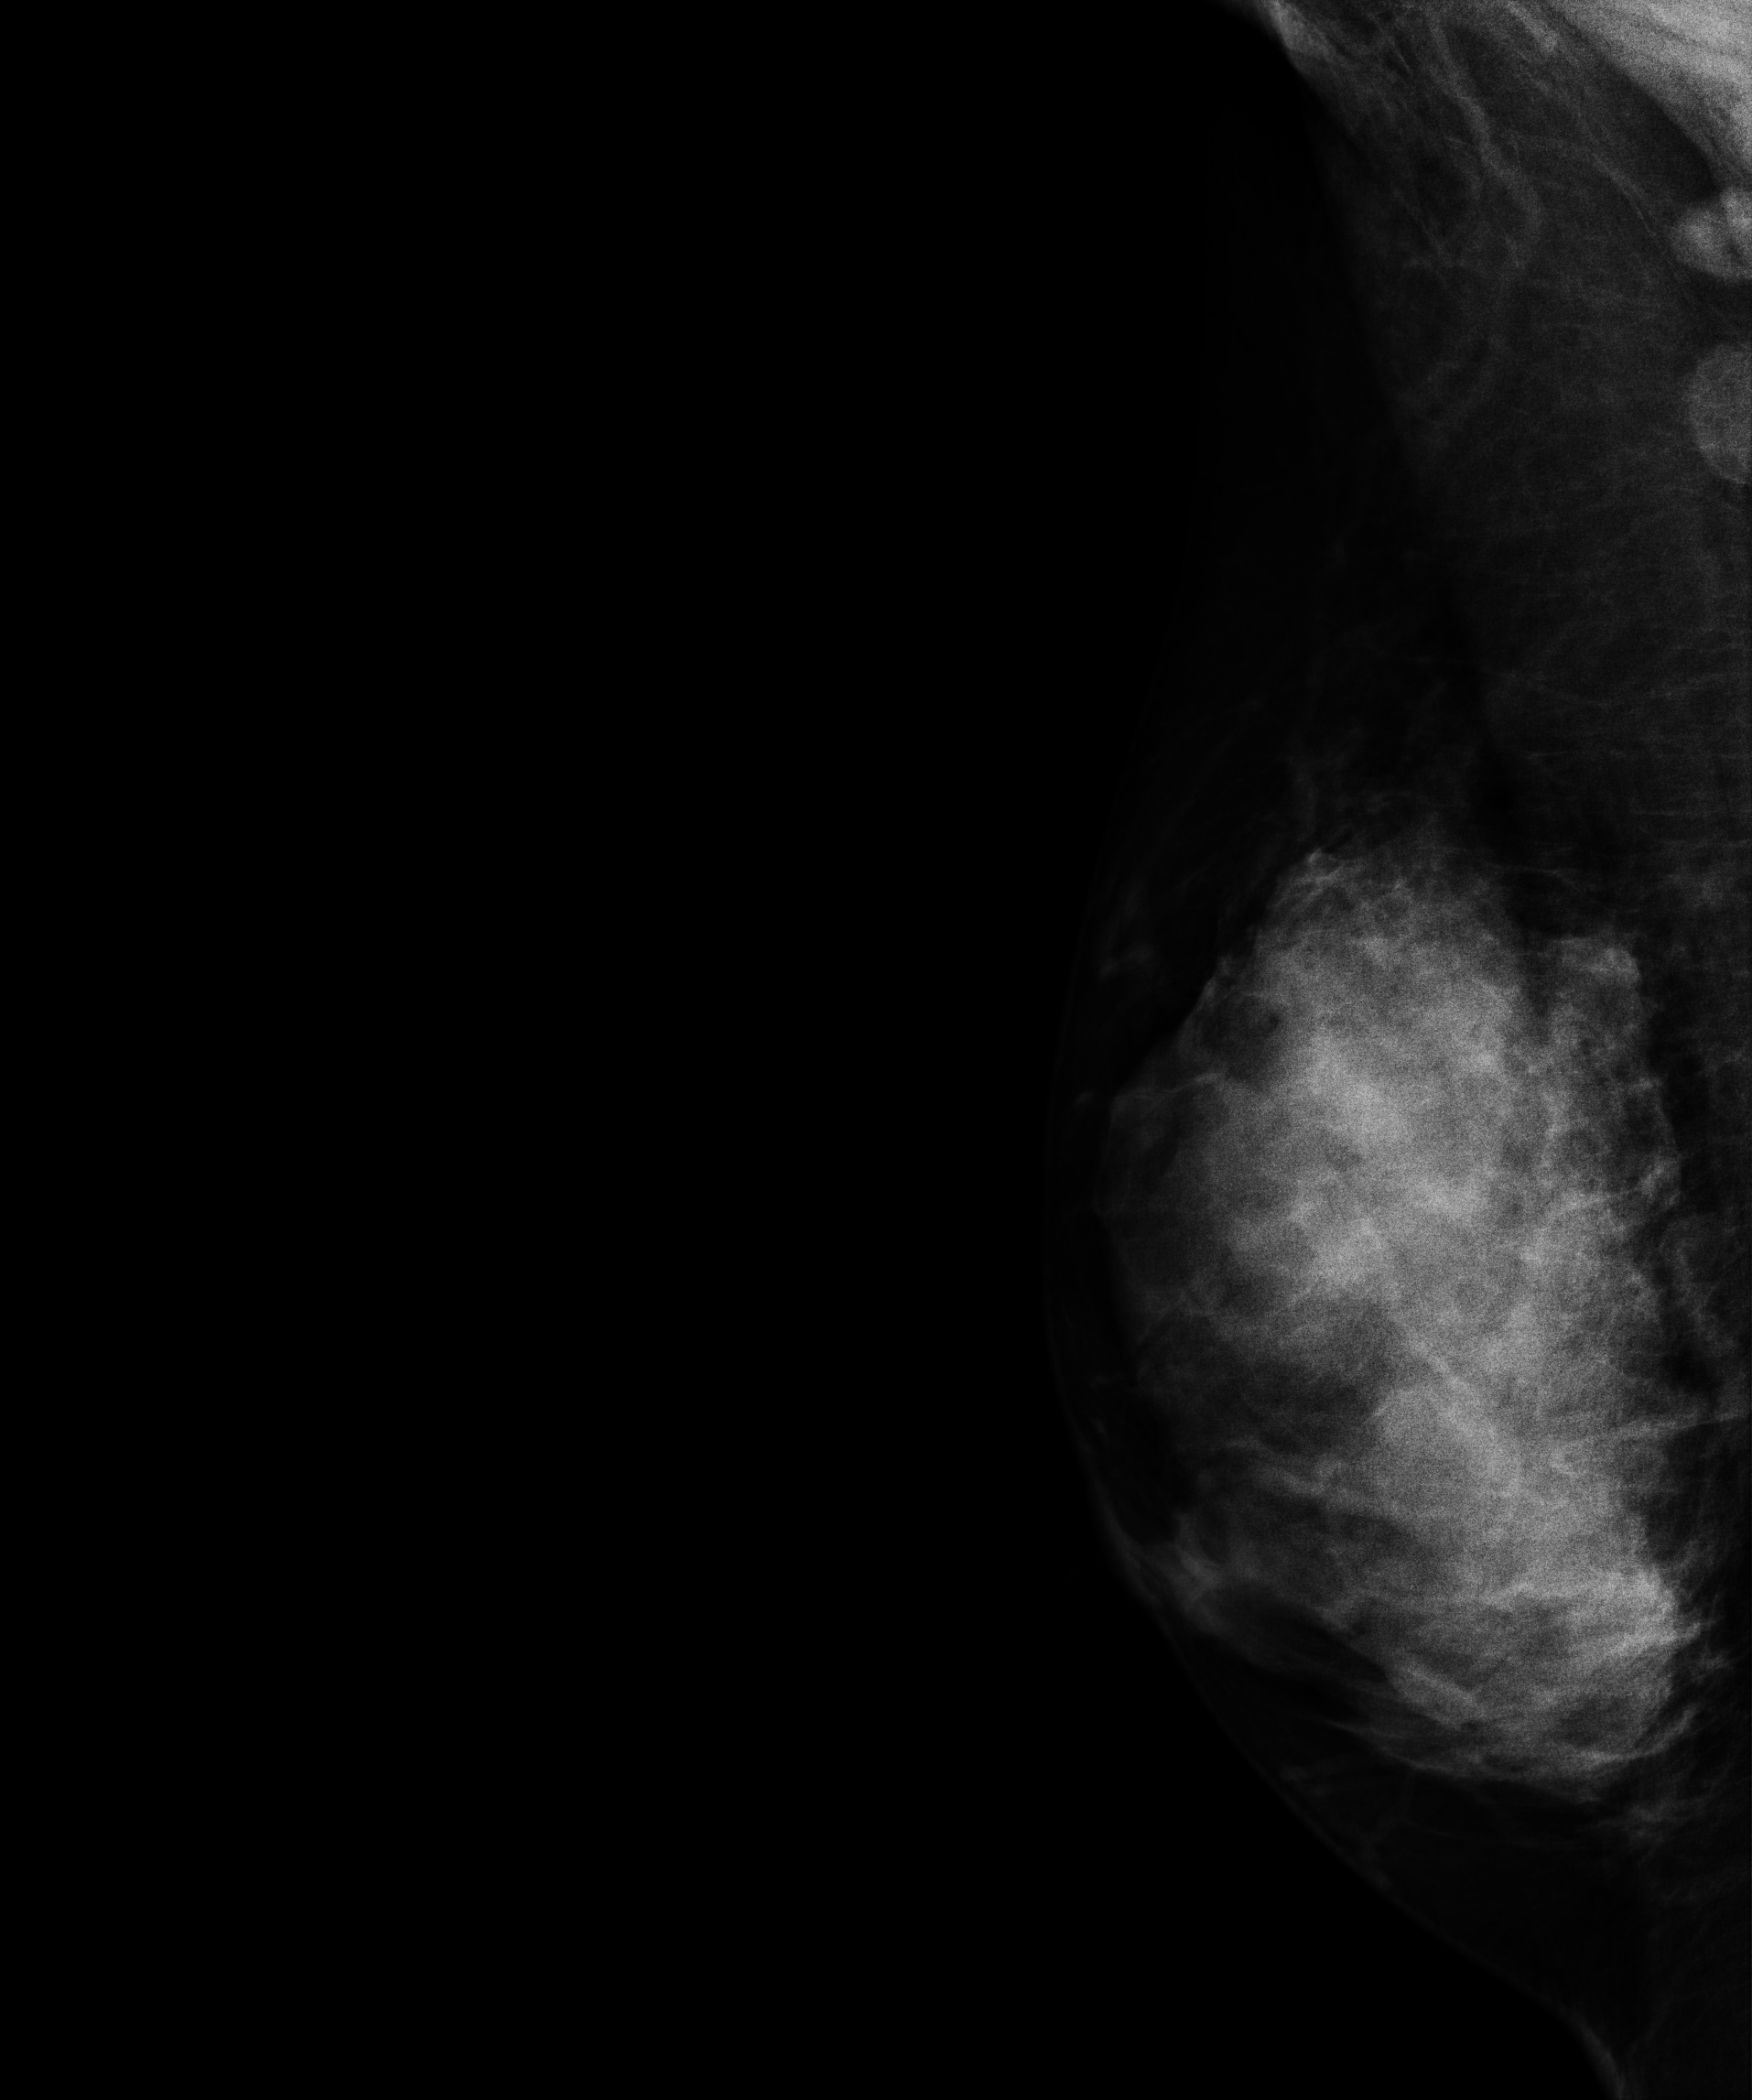
Mammogram, right breast, MLO view. 43 y/o patient.
This breast has a mass, histologically confirmed malignant. Molecular subtype: triple-negative.